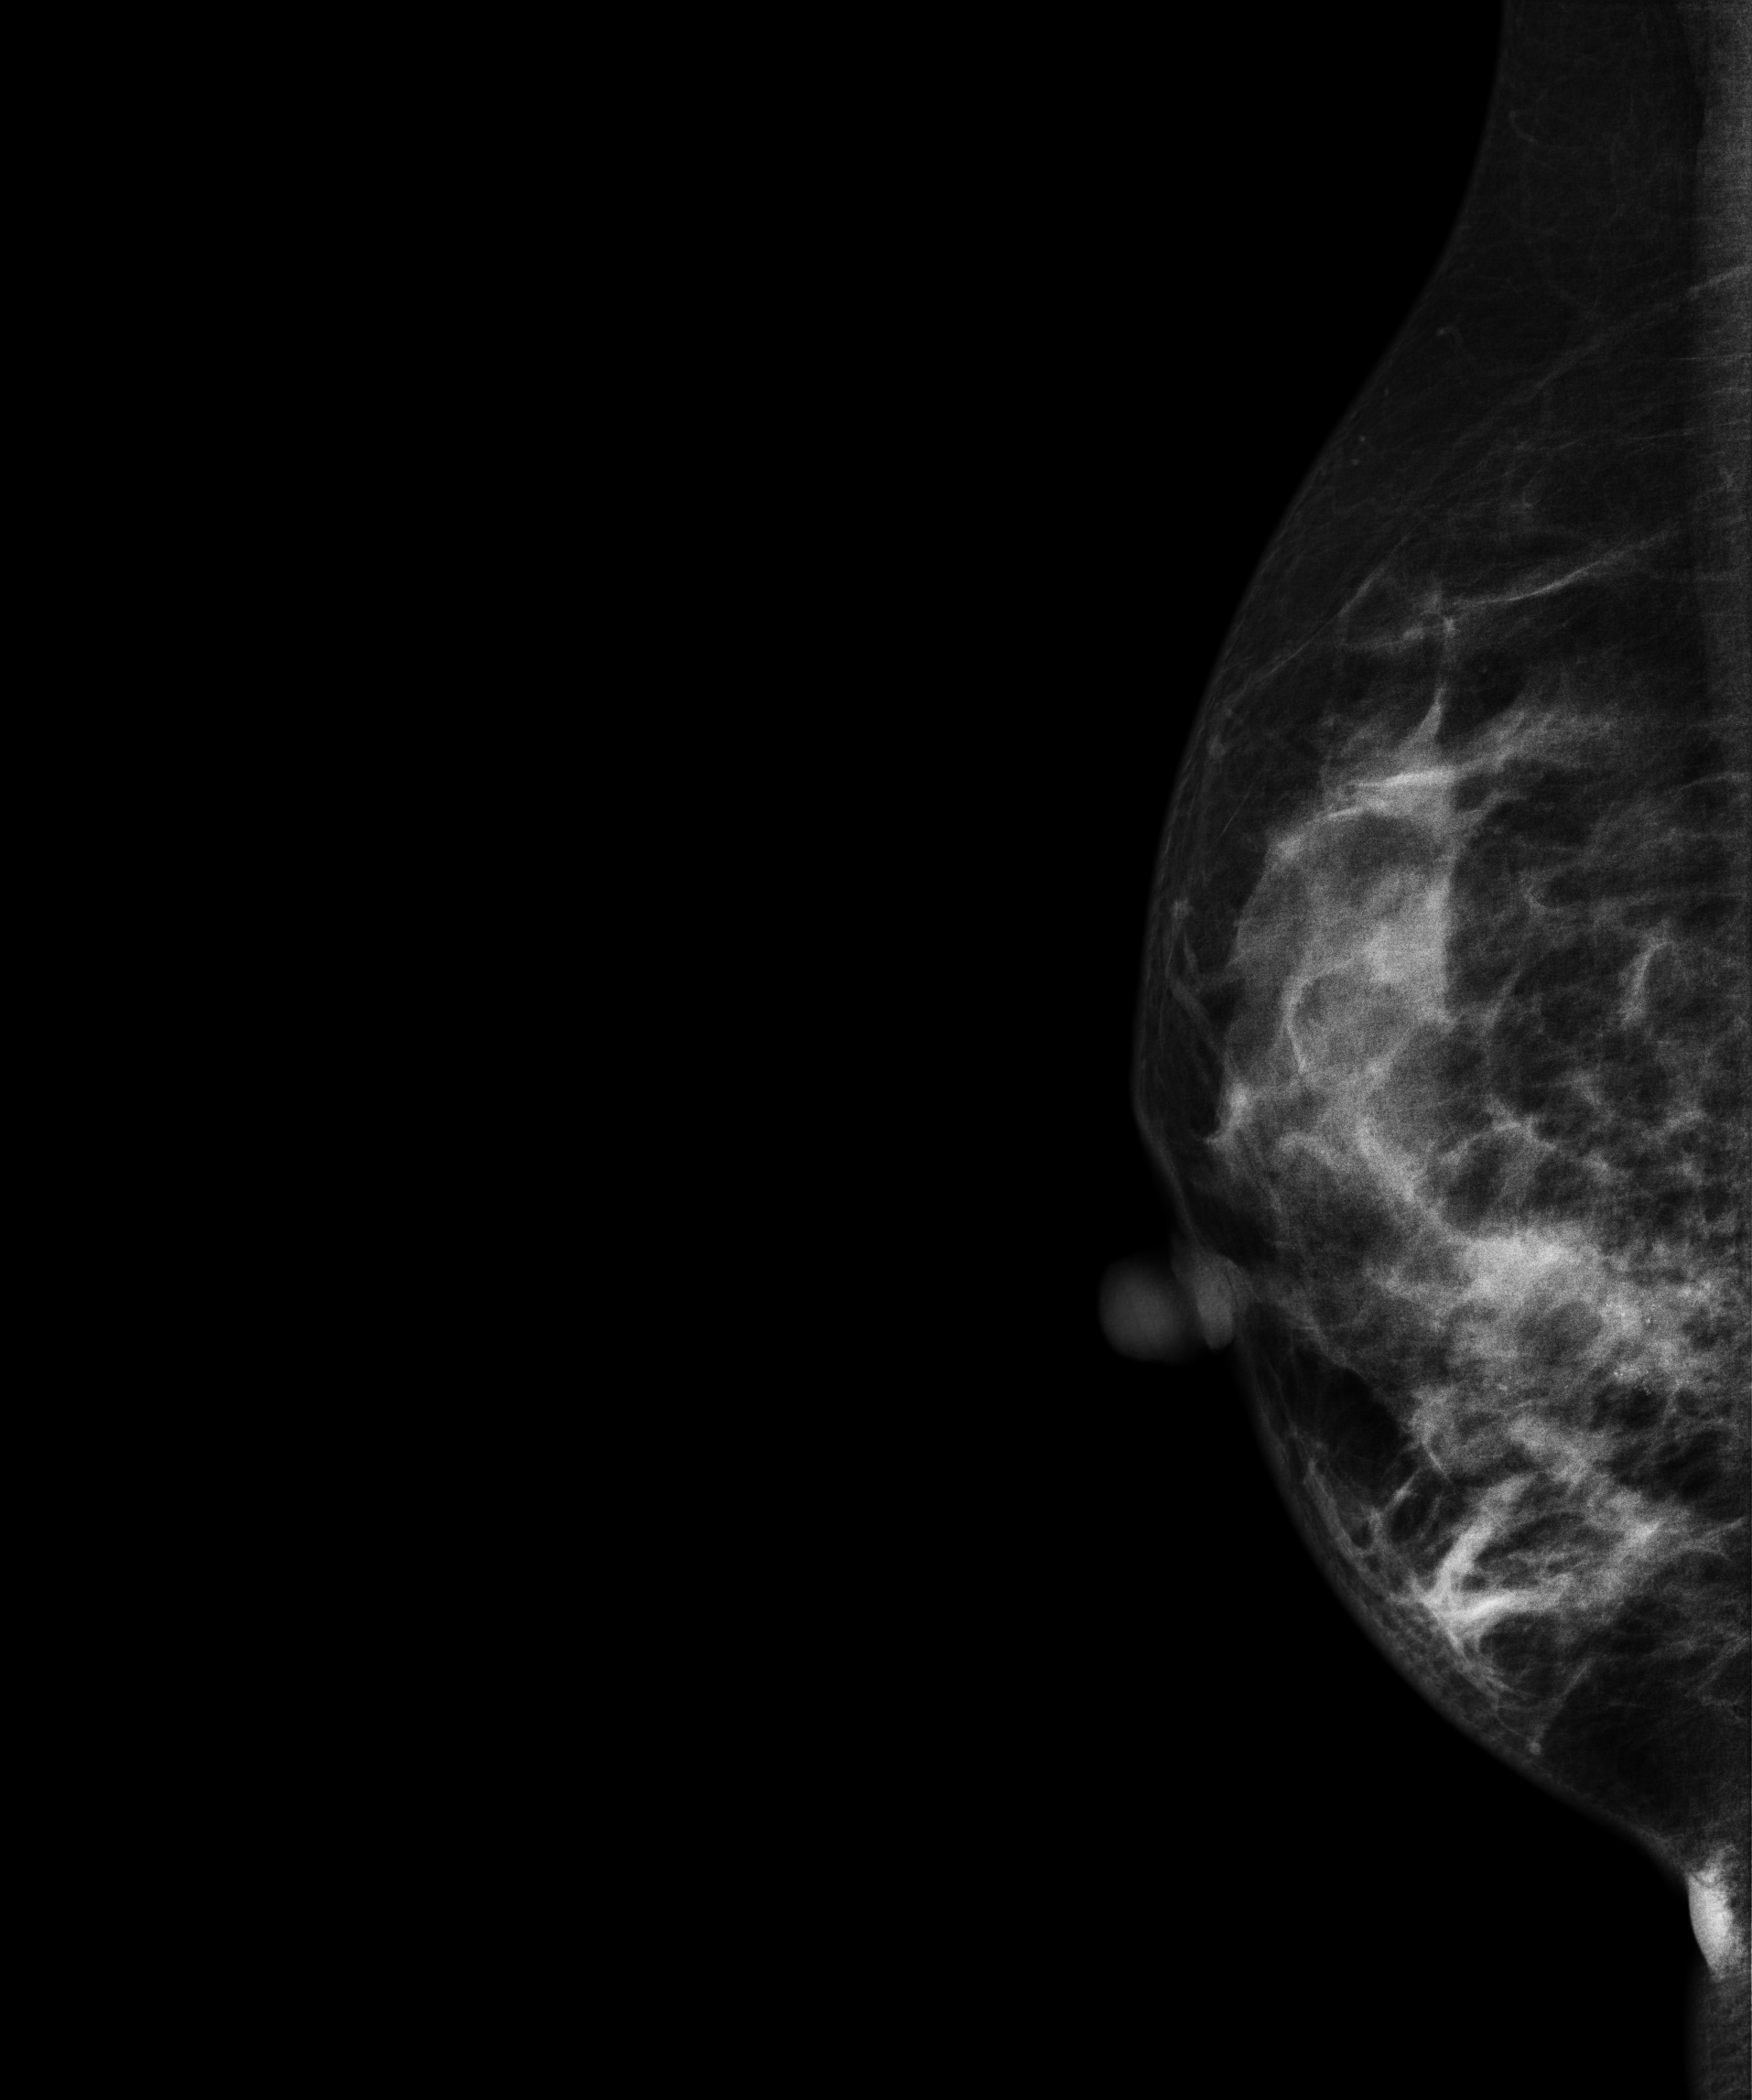
Digital mammography. Right breast, medio-lateral oblique projection. 32-year-old patient.
This breast has calcifications, biopsy-confirmed malignant.